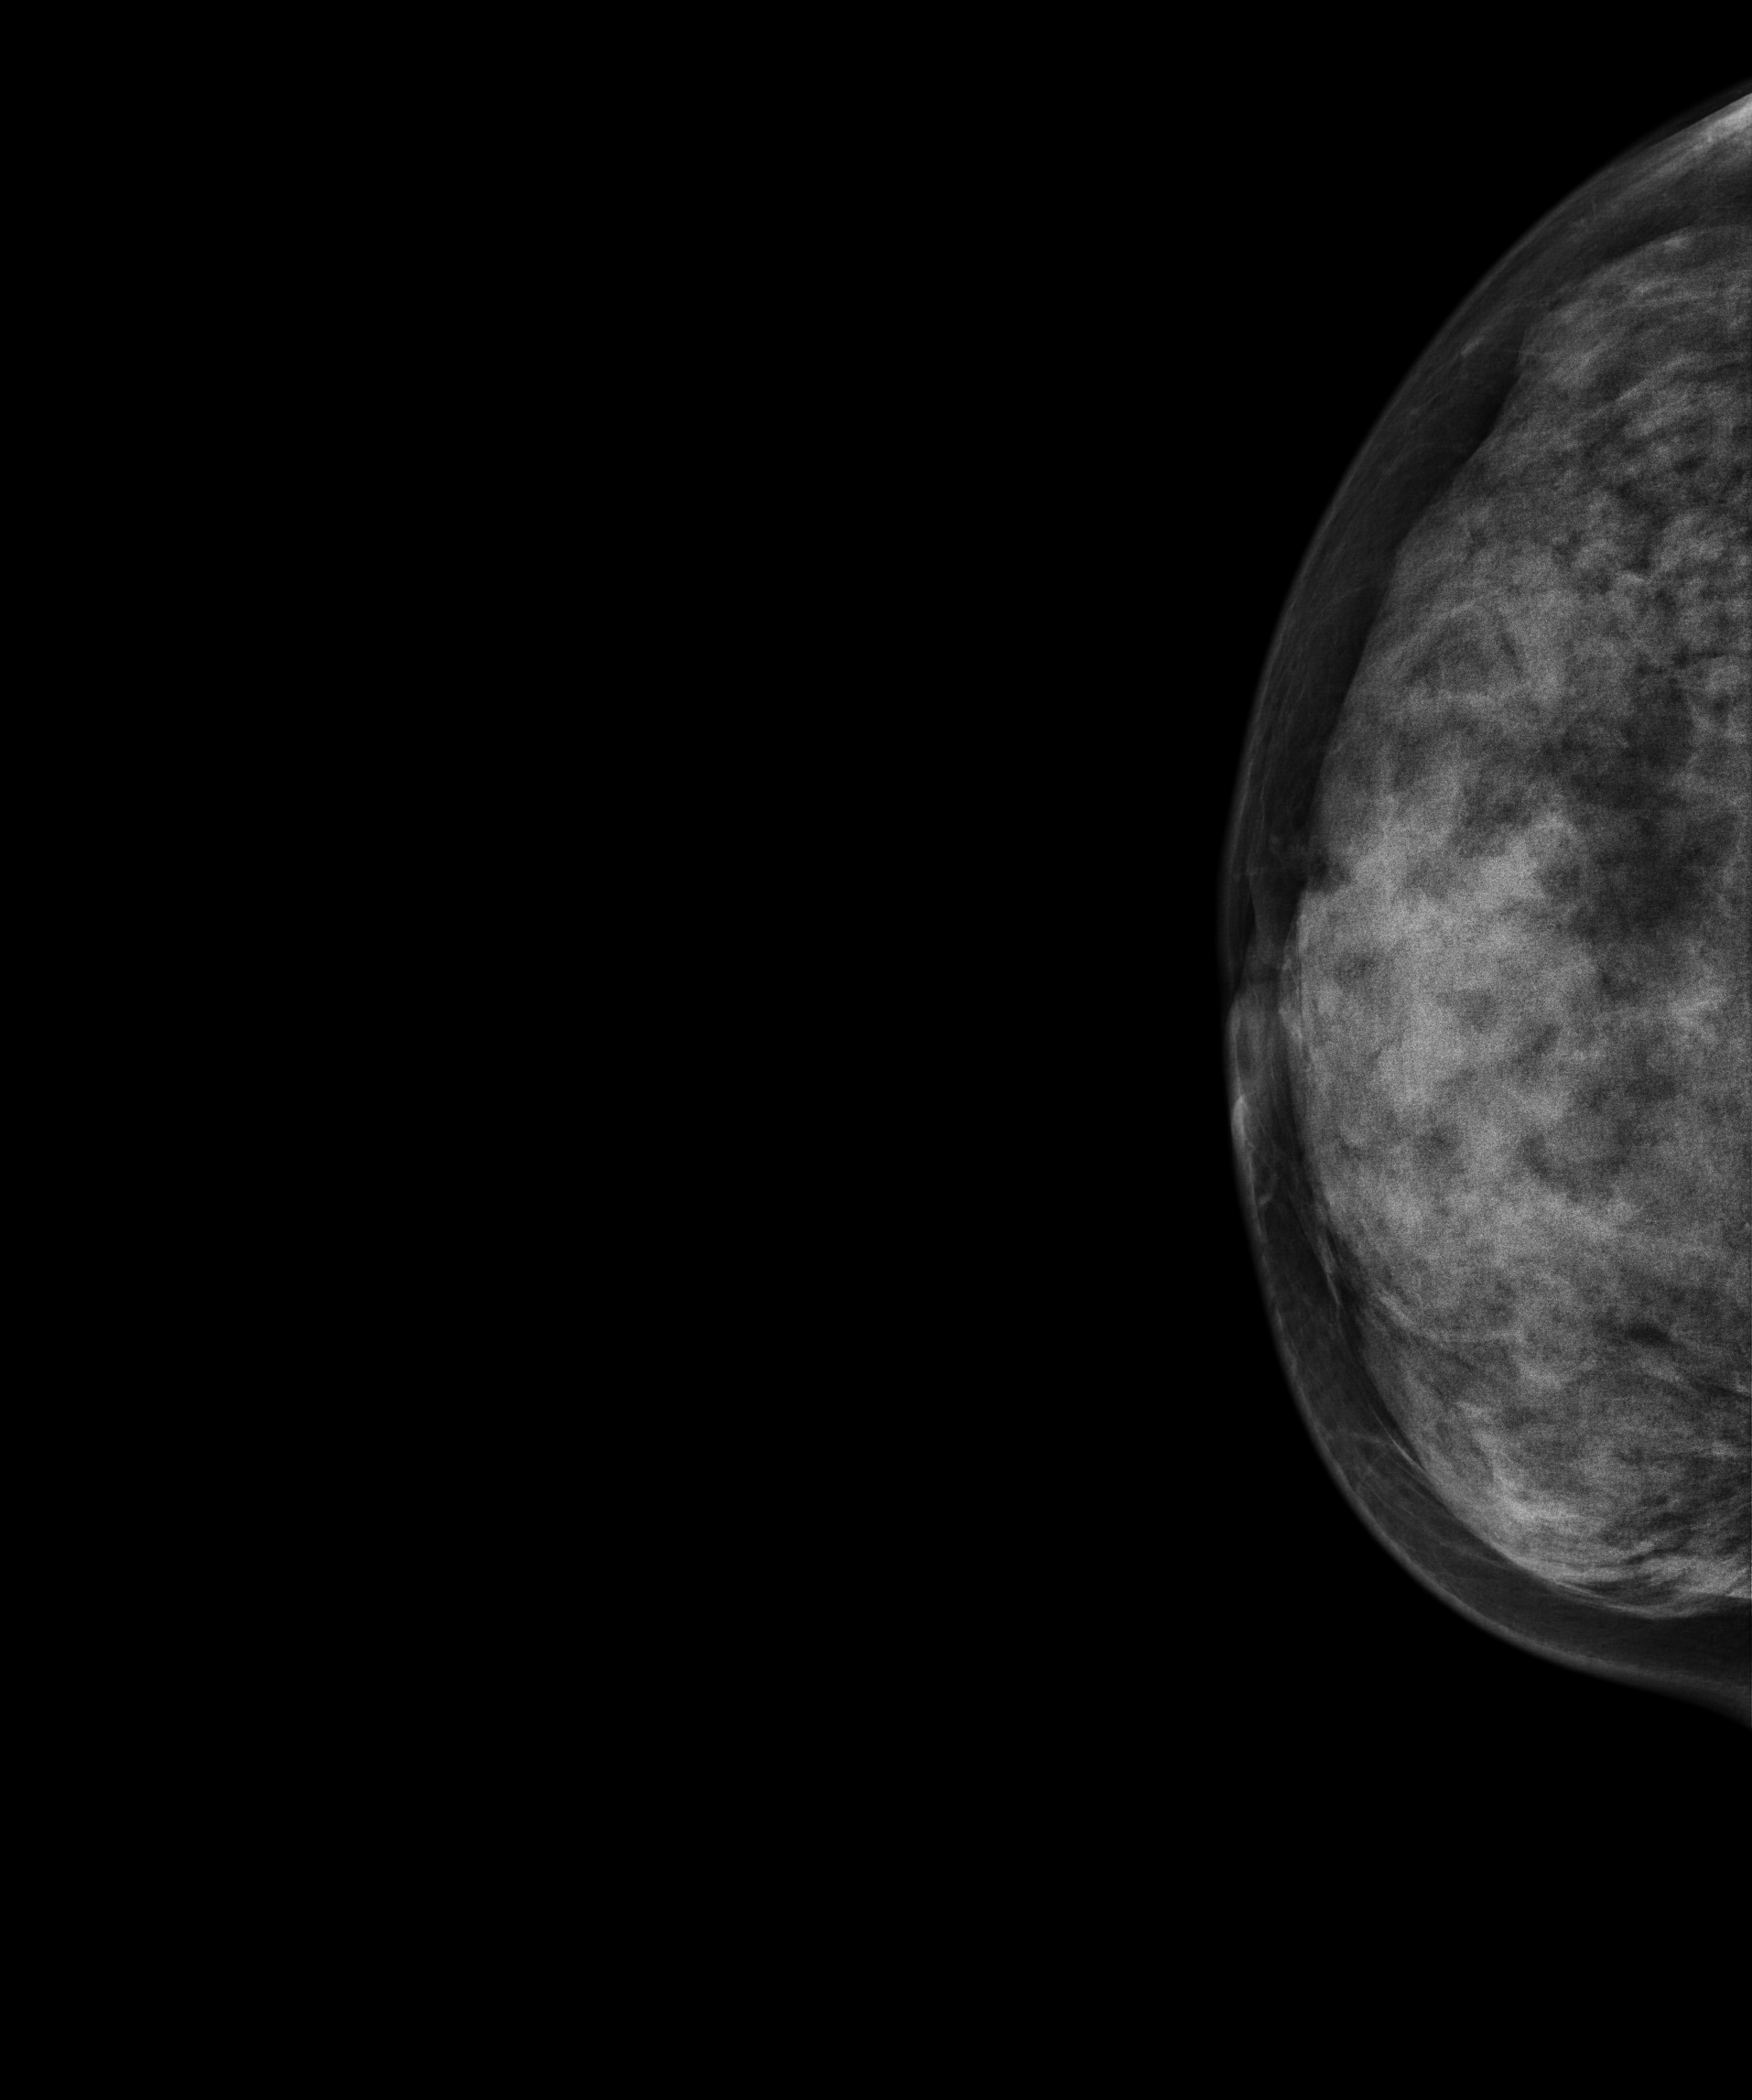
Right-breast mammogram, cranio-caudal. 42-year-old patient.
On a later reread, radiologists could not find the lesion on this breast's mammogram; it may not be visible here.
This breast has a mass, pathology-confirmed malignant.